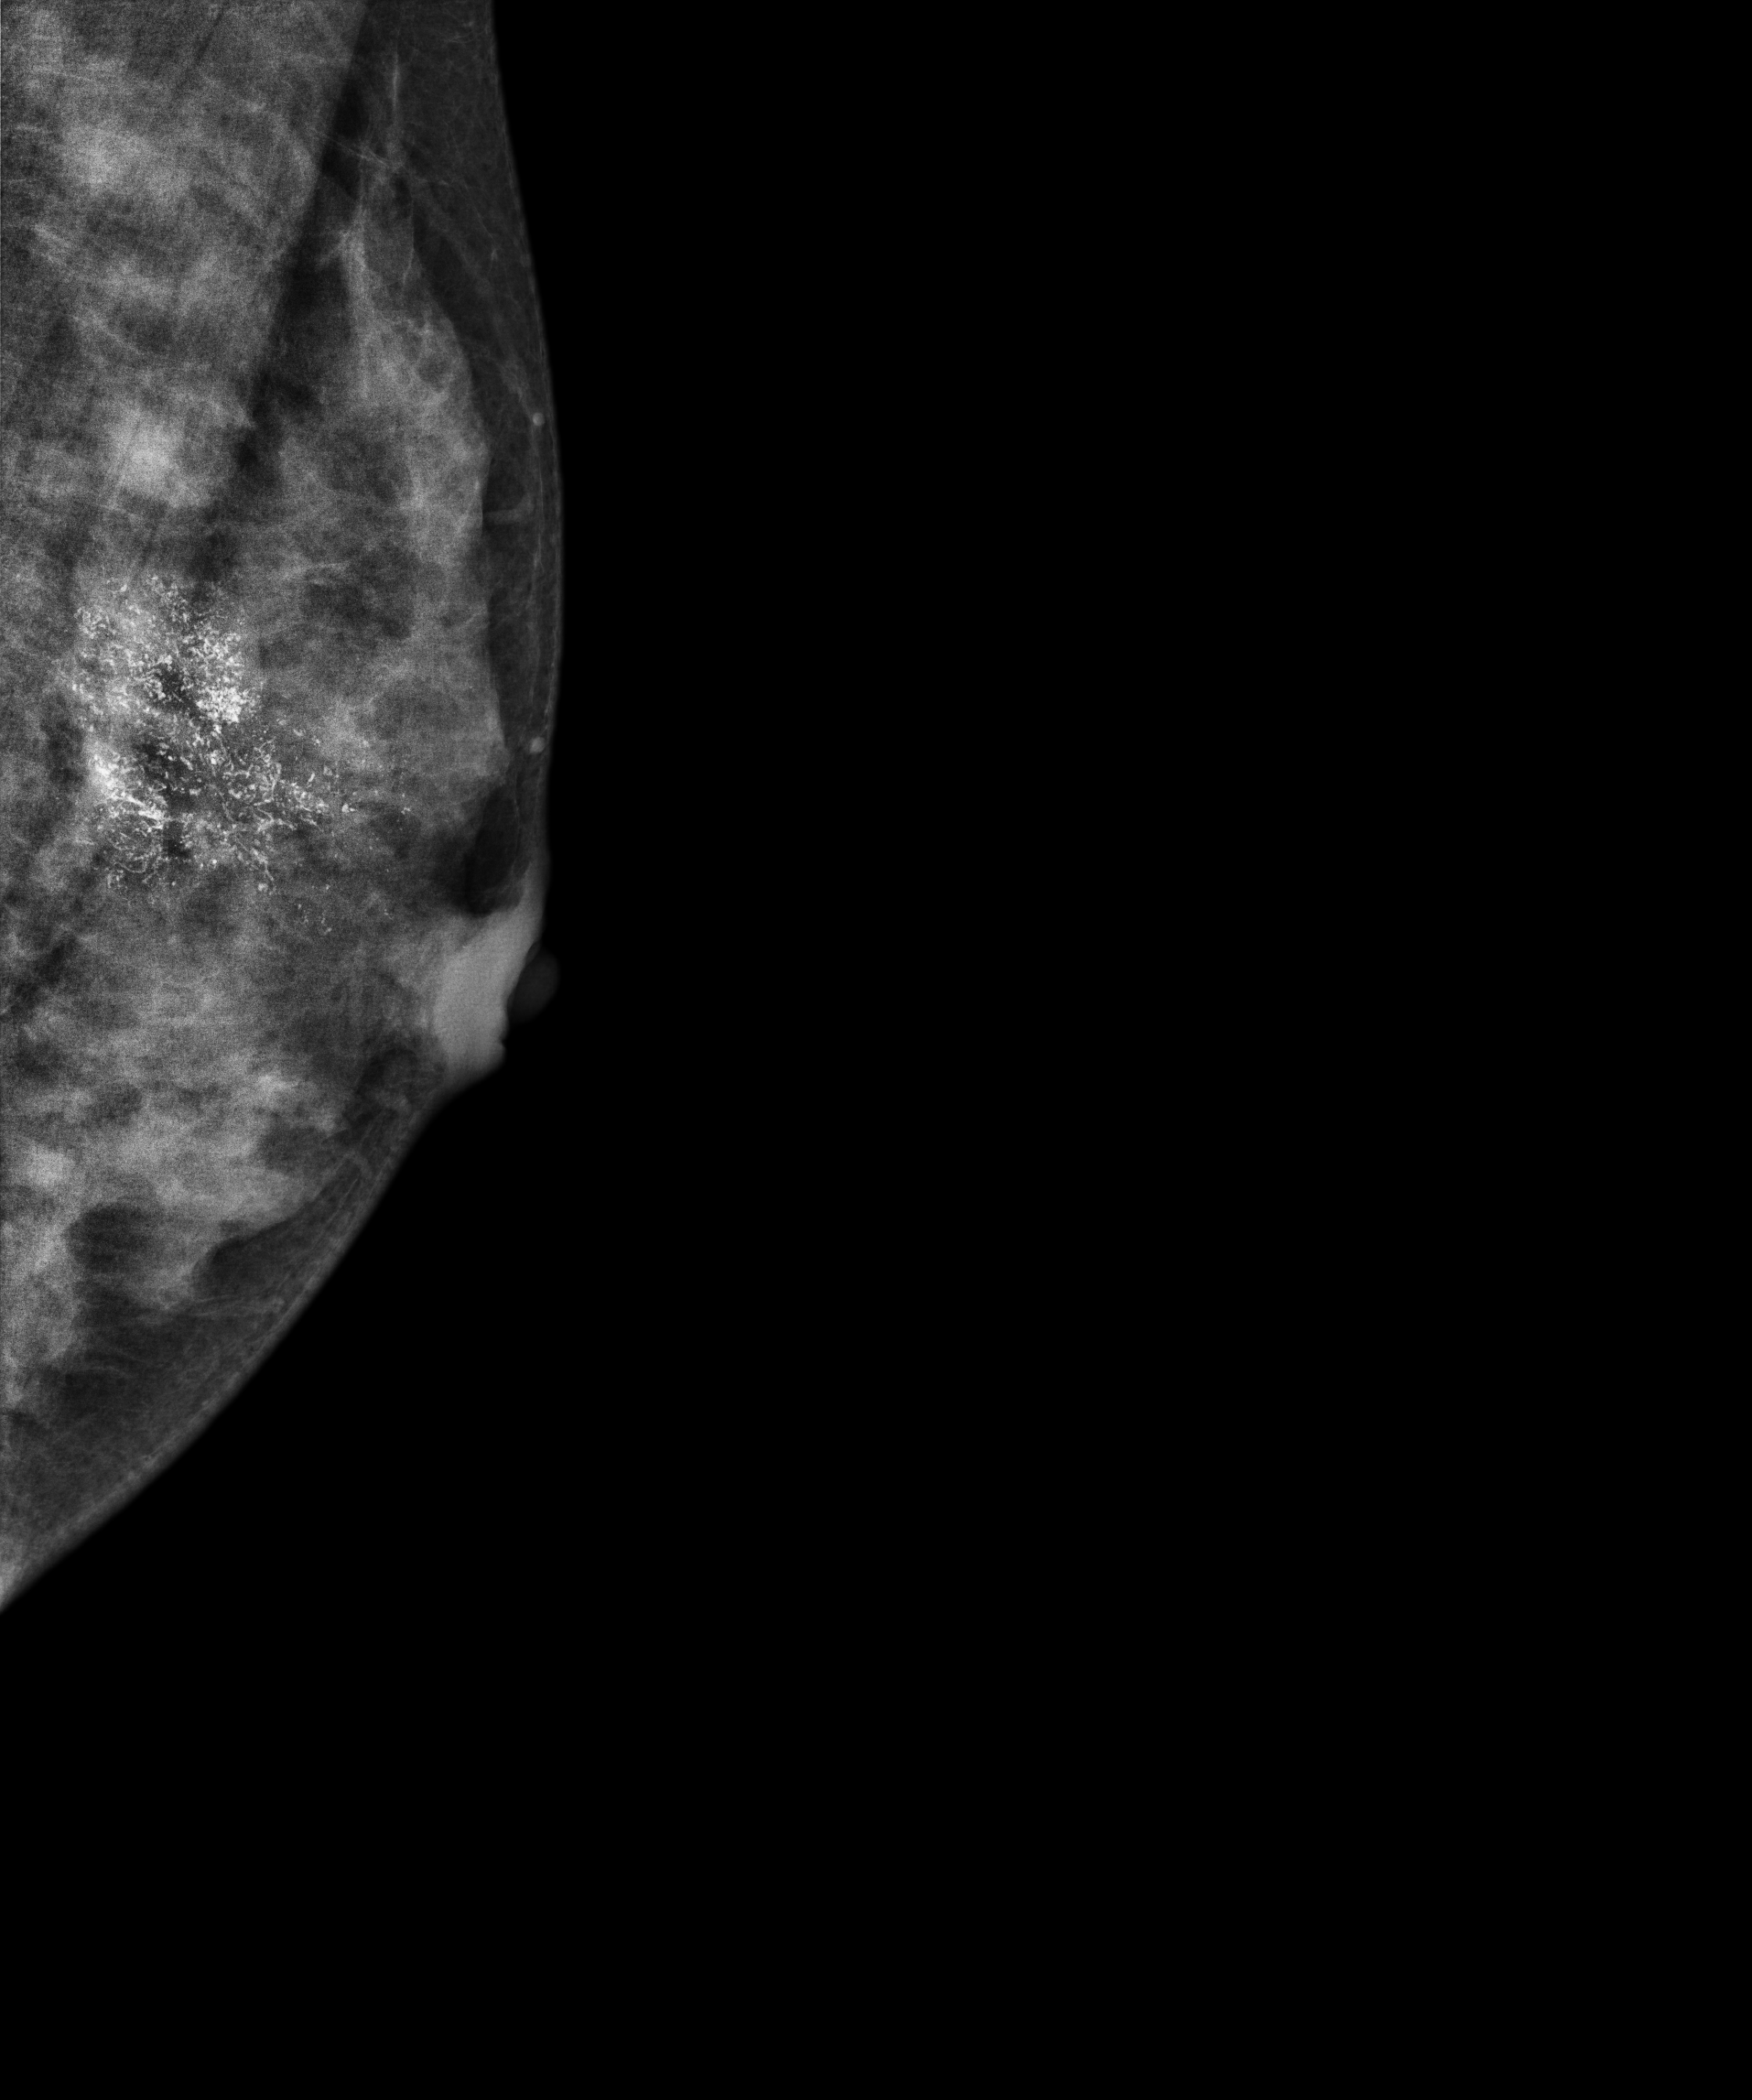
Mammogram, left breast, medio-lateral oblique view. Patient age 44.
This breast has calcifications, biopsy-confirmed malignant. Molecular subtype: luminal B.